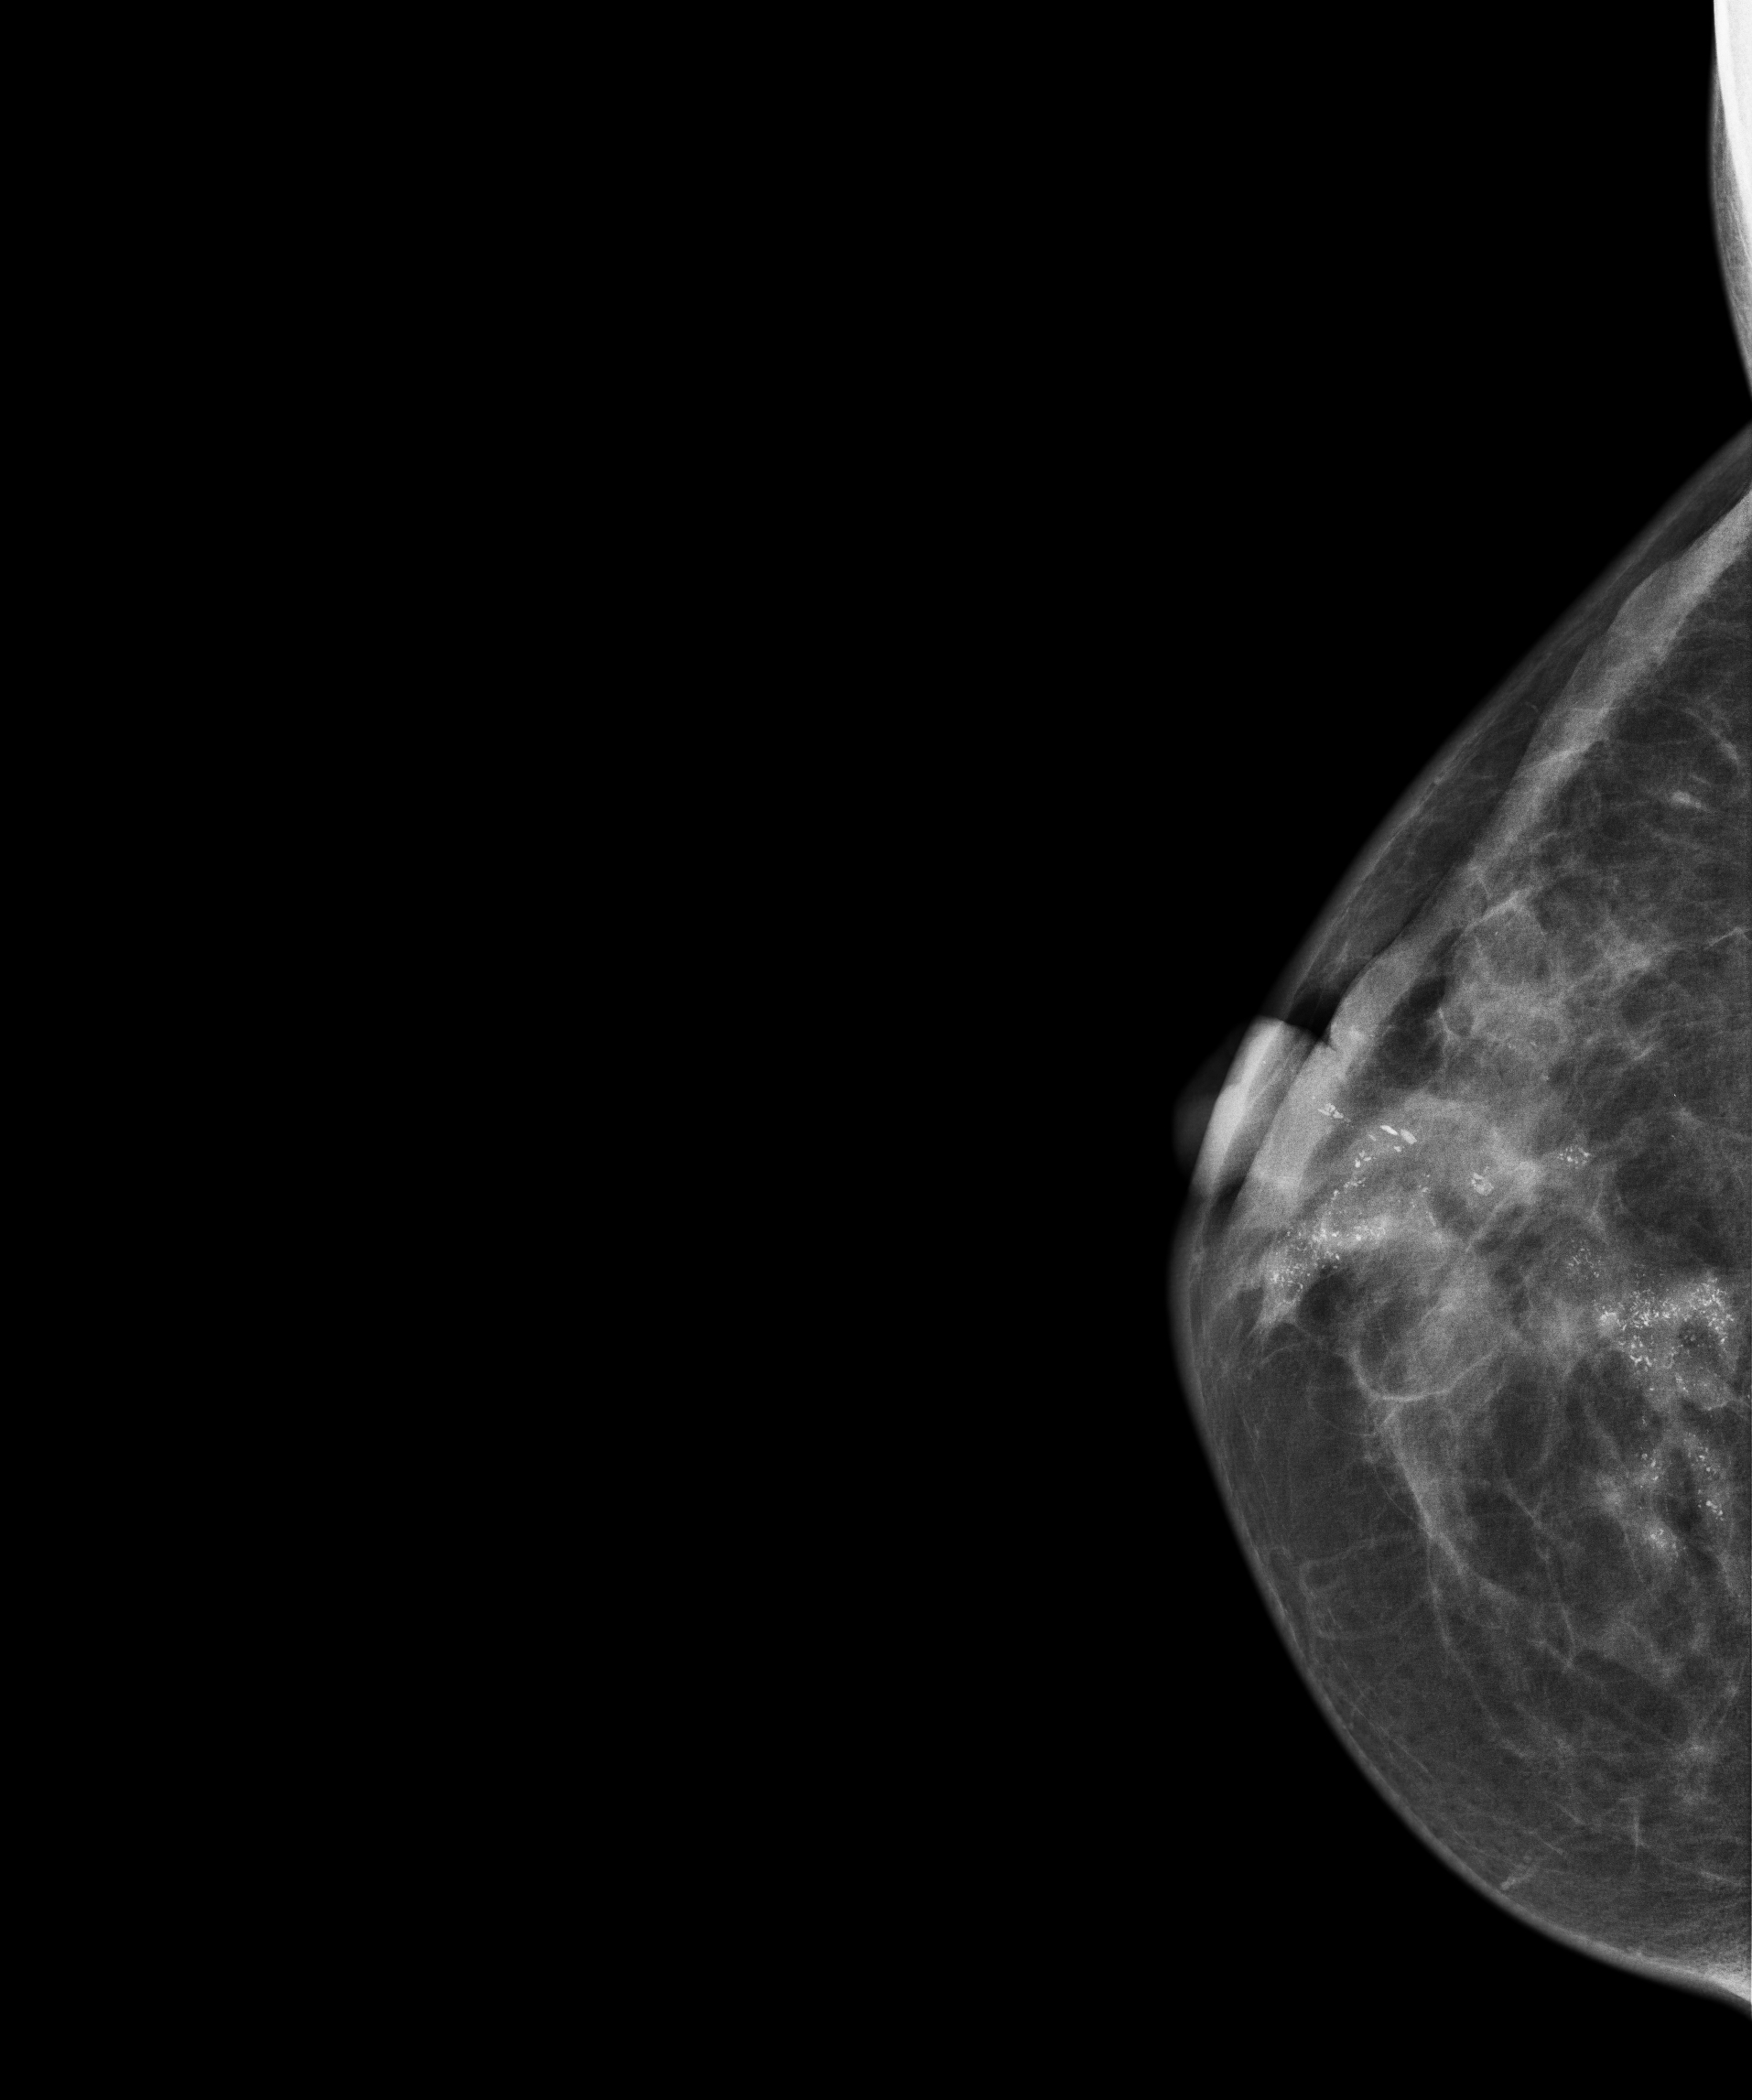
Mammogram — right cranio-caudal. 47 y/o patient.
This breast has calcifications, biopsy-proven malignant. Molecular subtype: luminal B.